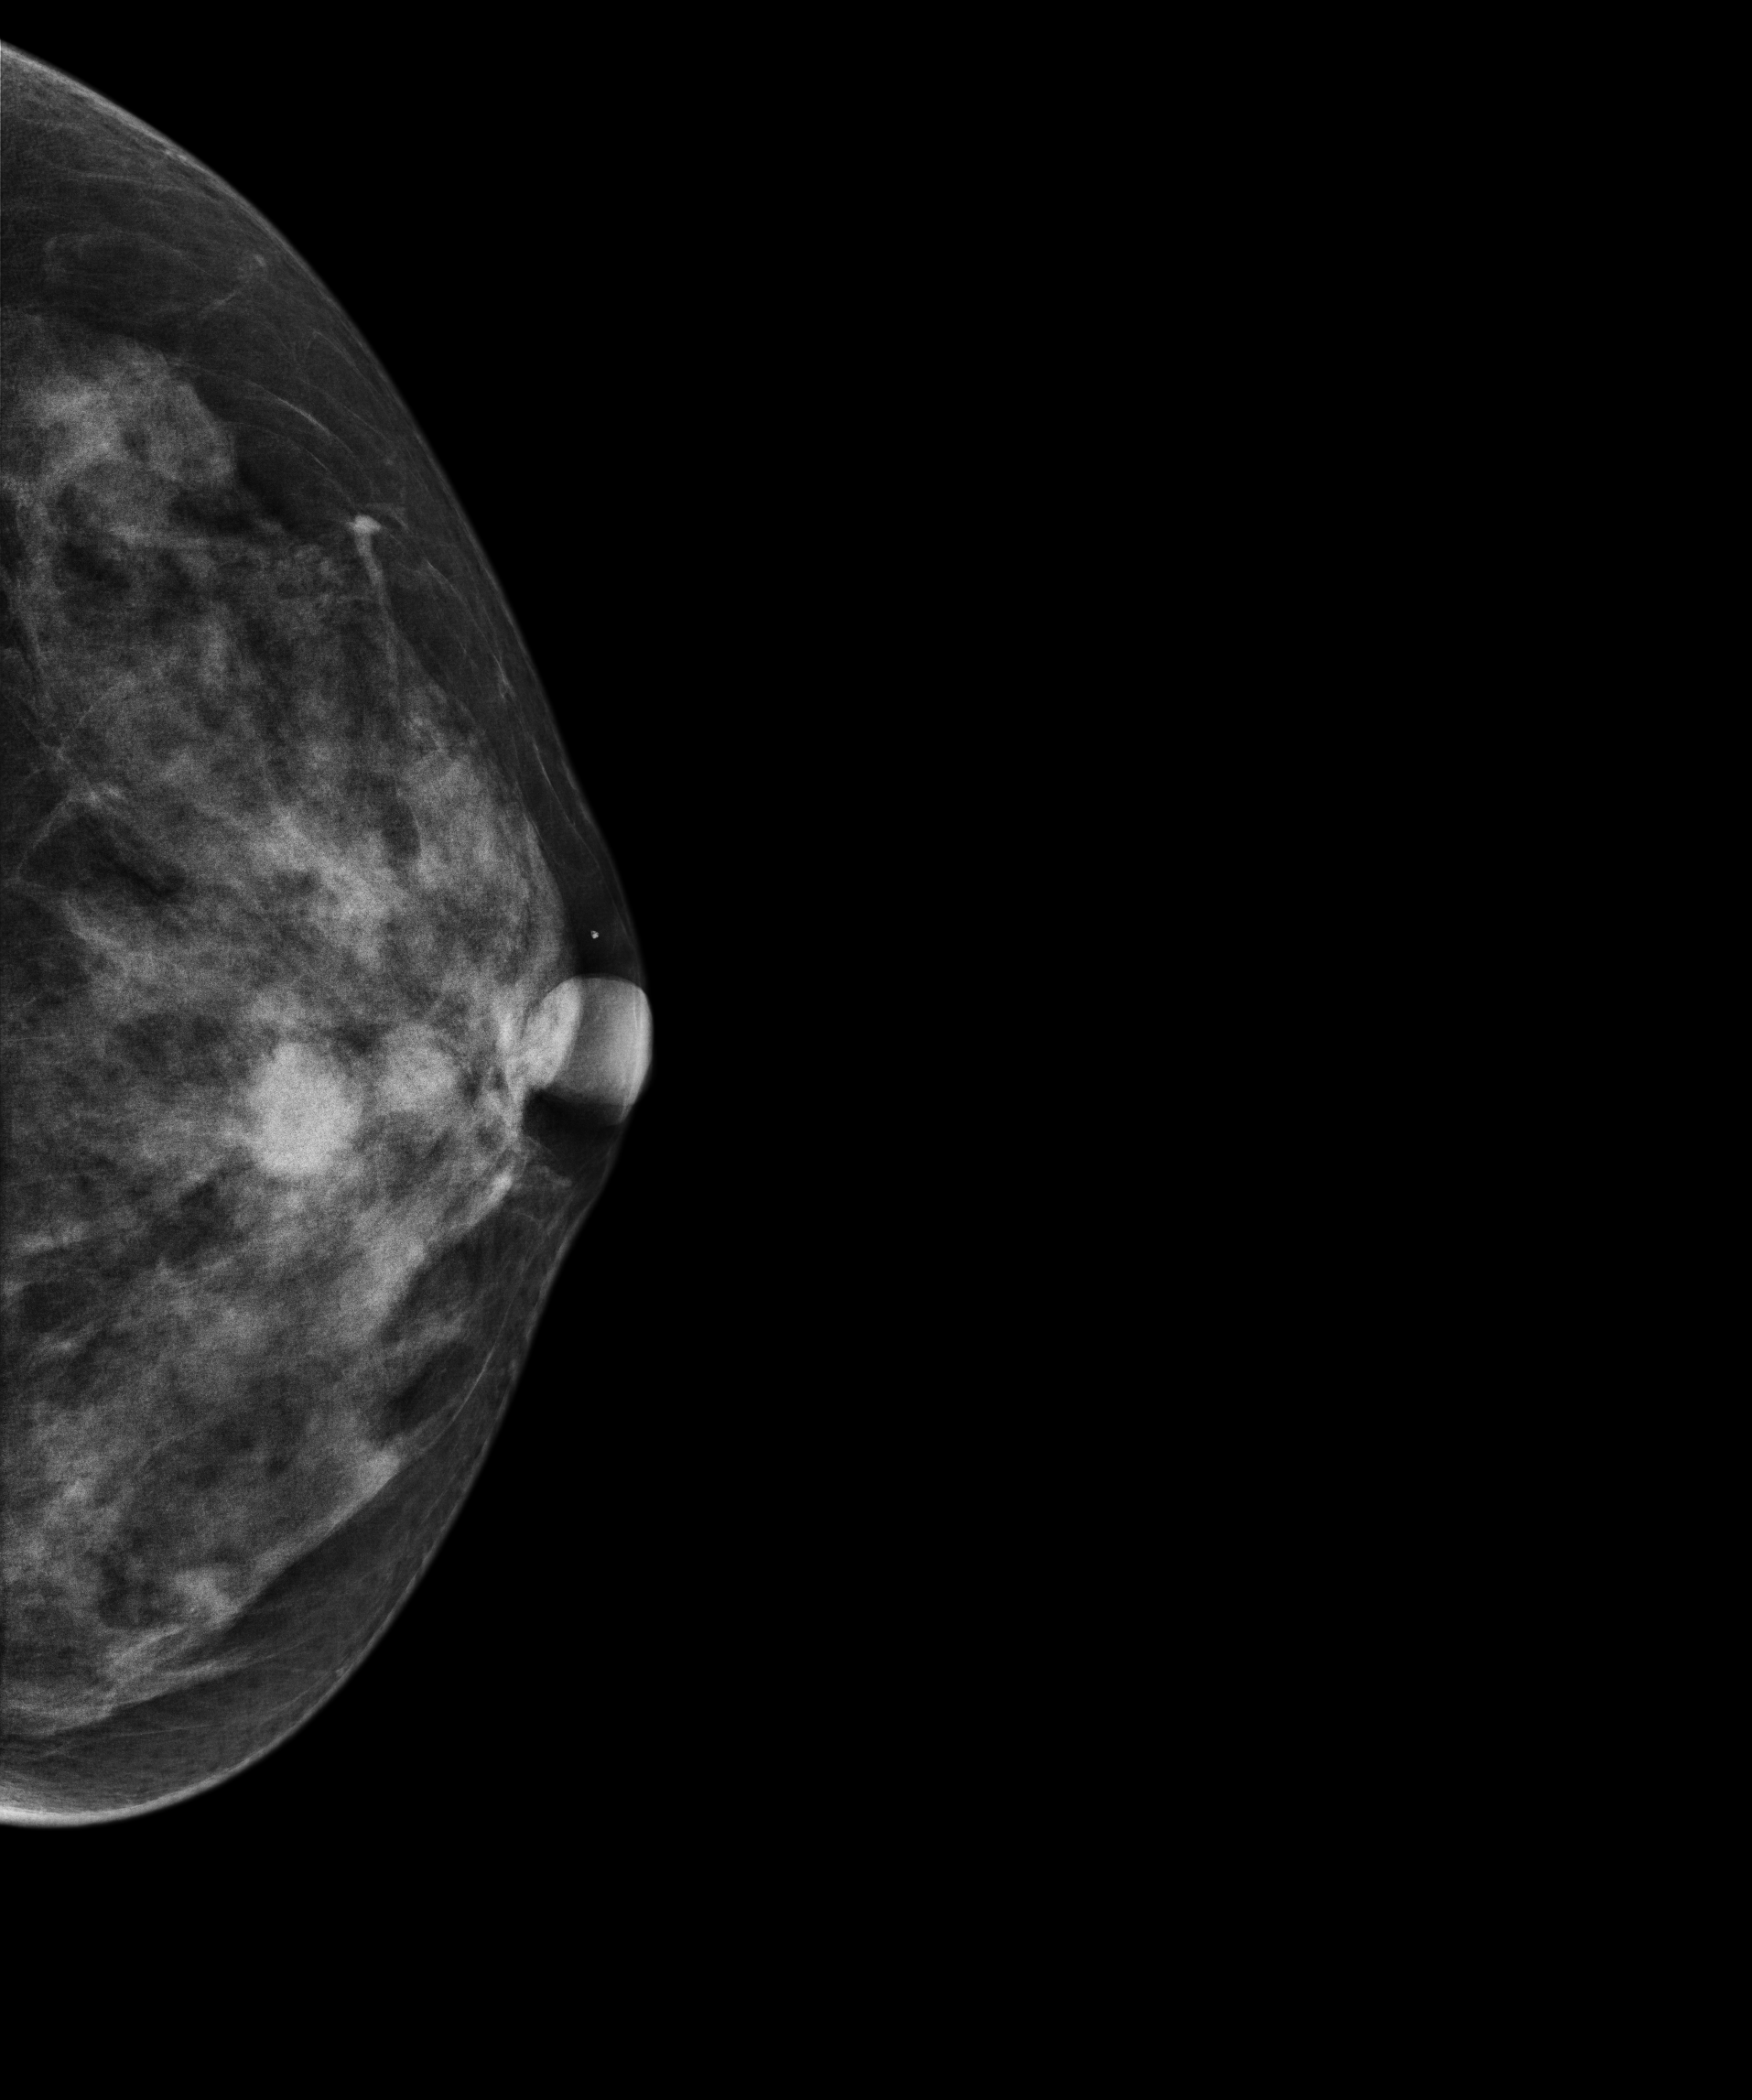
Cranio-caudal mammogram of the left breast. 38-year-old patient.
This breast has a mass, pathology-confirmed malignant. Molecular subtype: luminal B.